Mammogram — right medio-lateral oblique. Patient age 44.
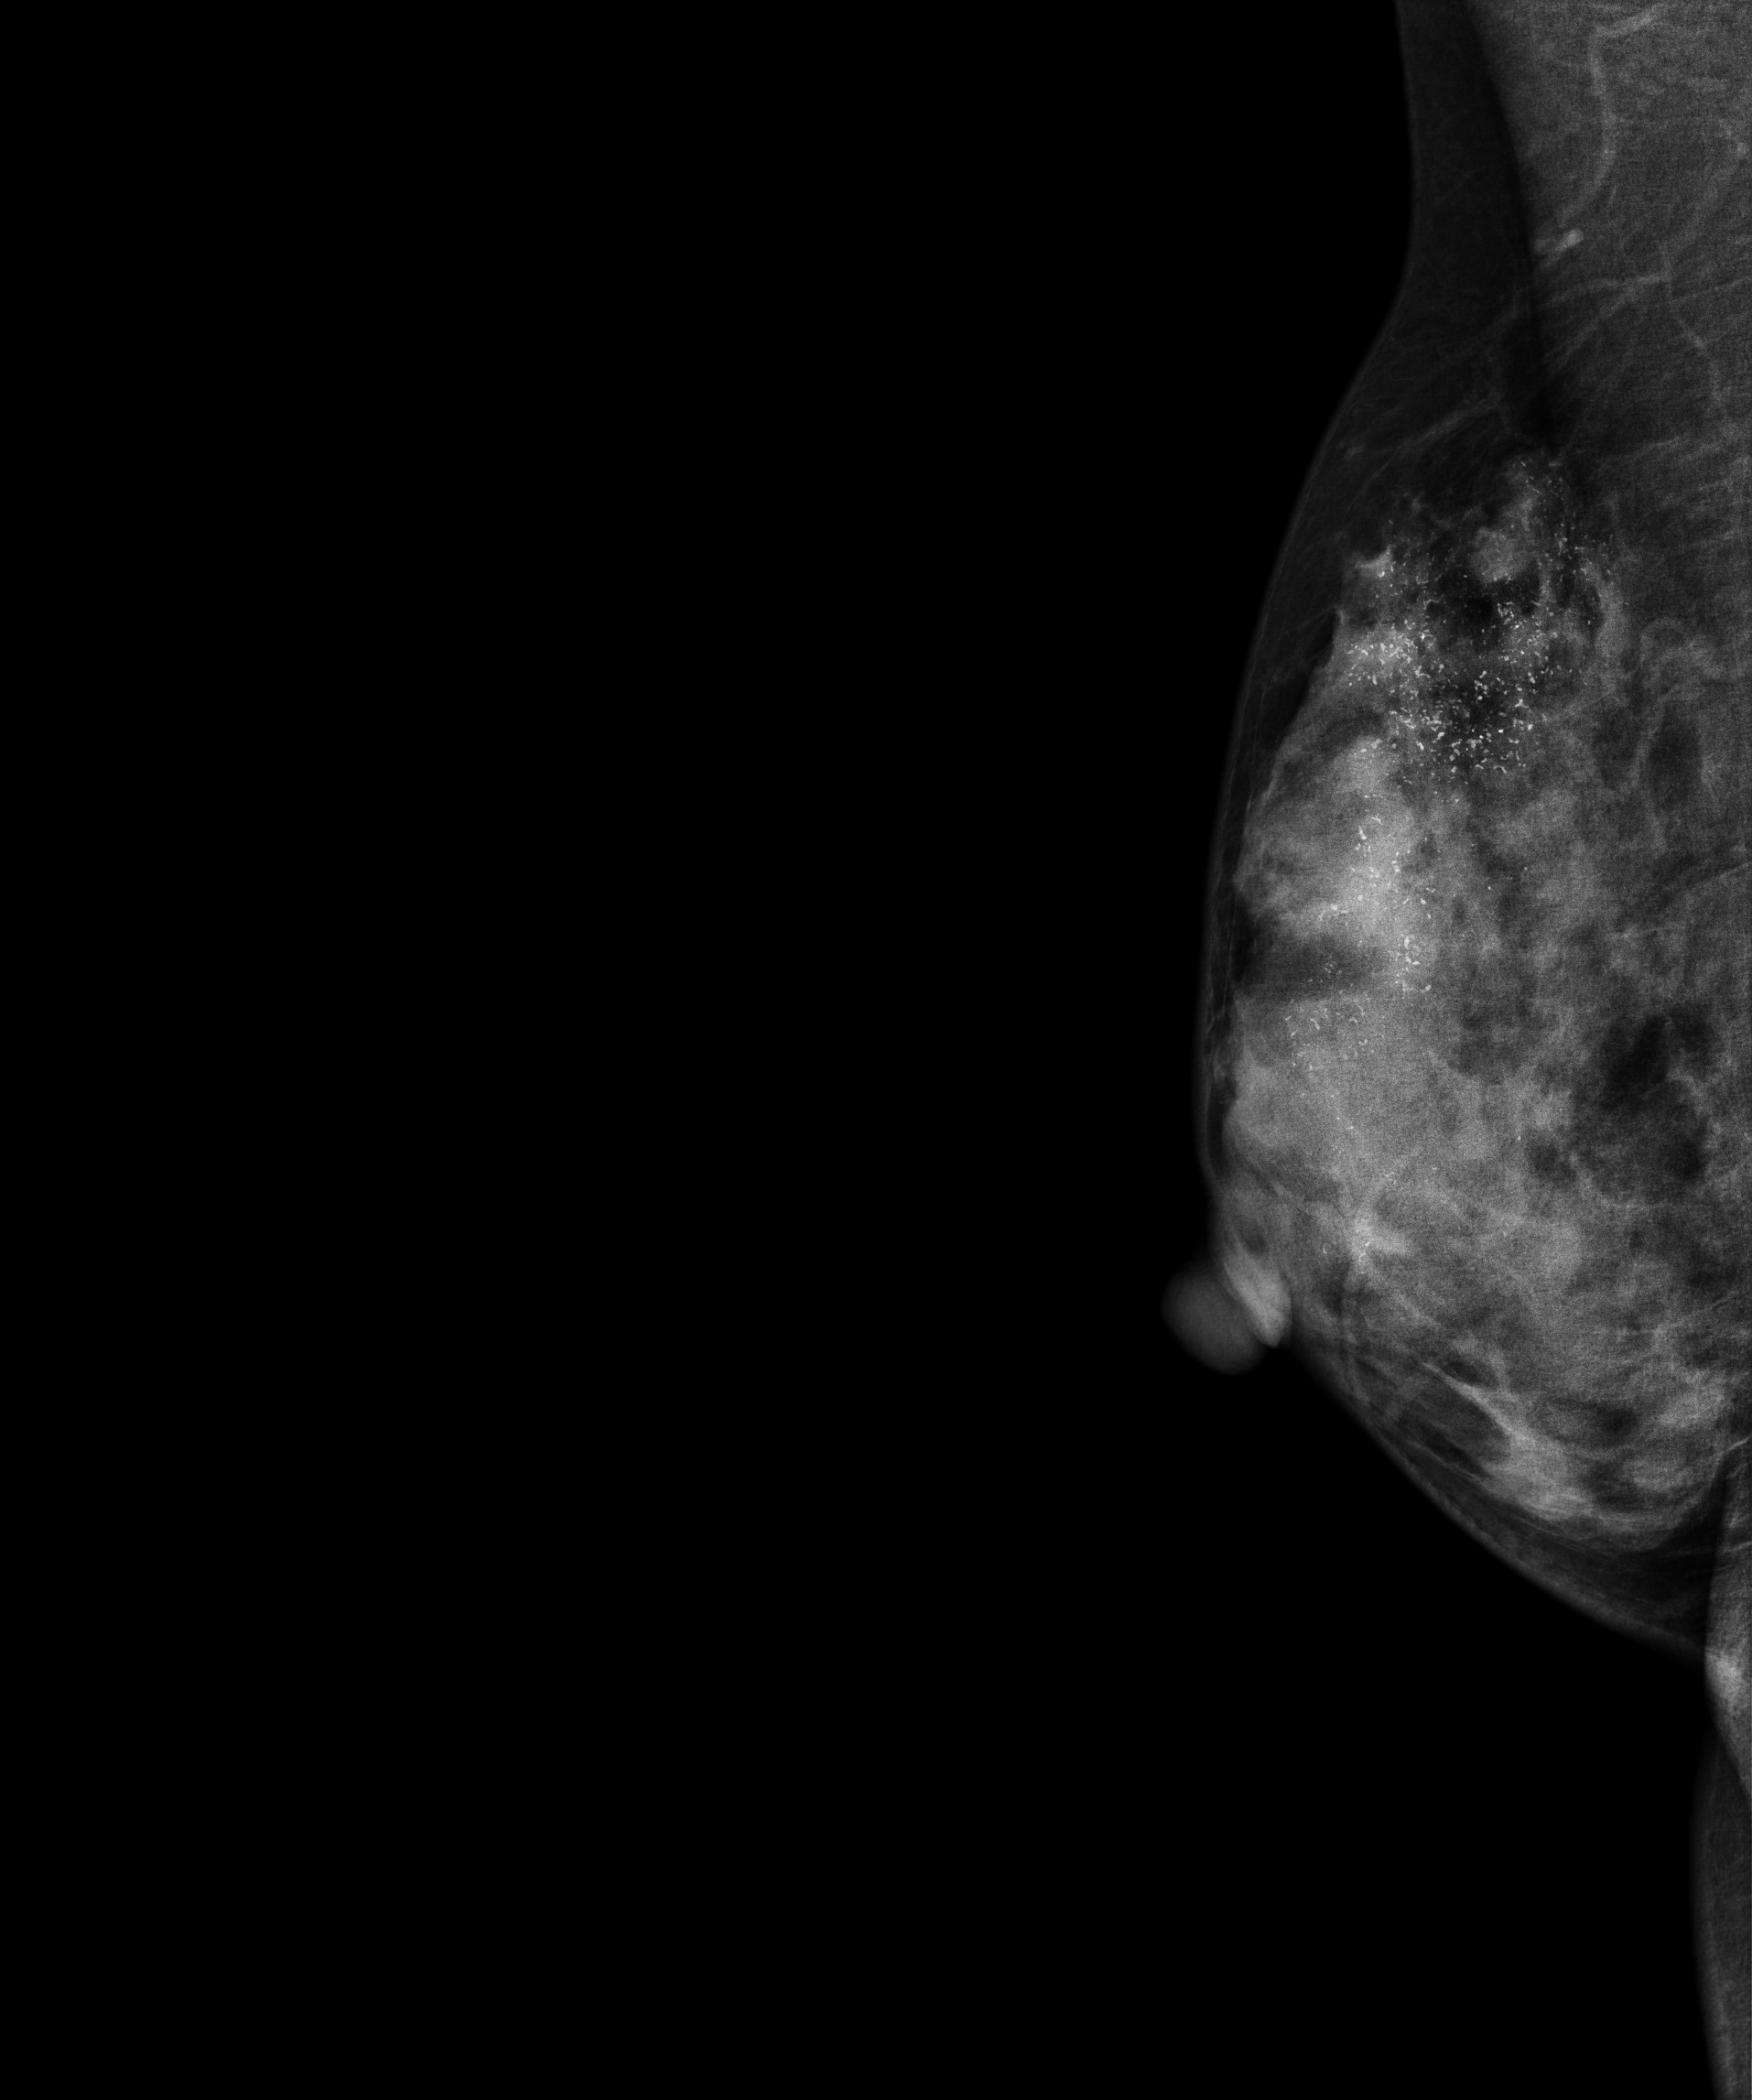
This breast has calcifications, pathology-confirmed malignant. Molecular subtype: luminal A.